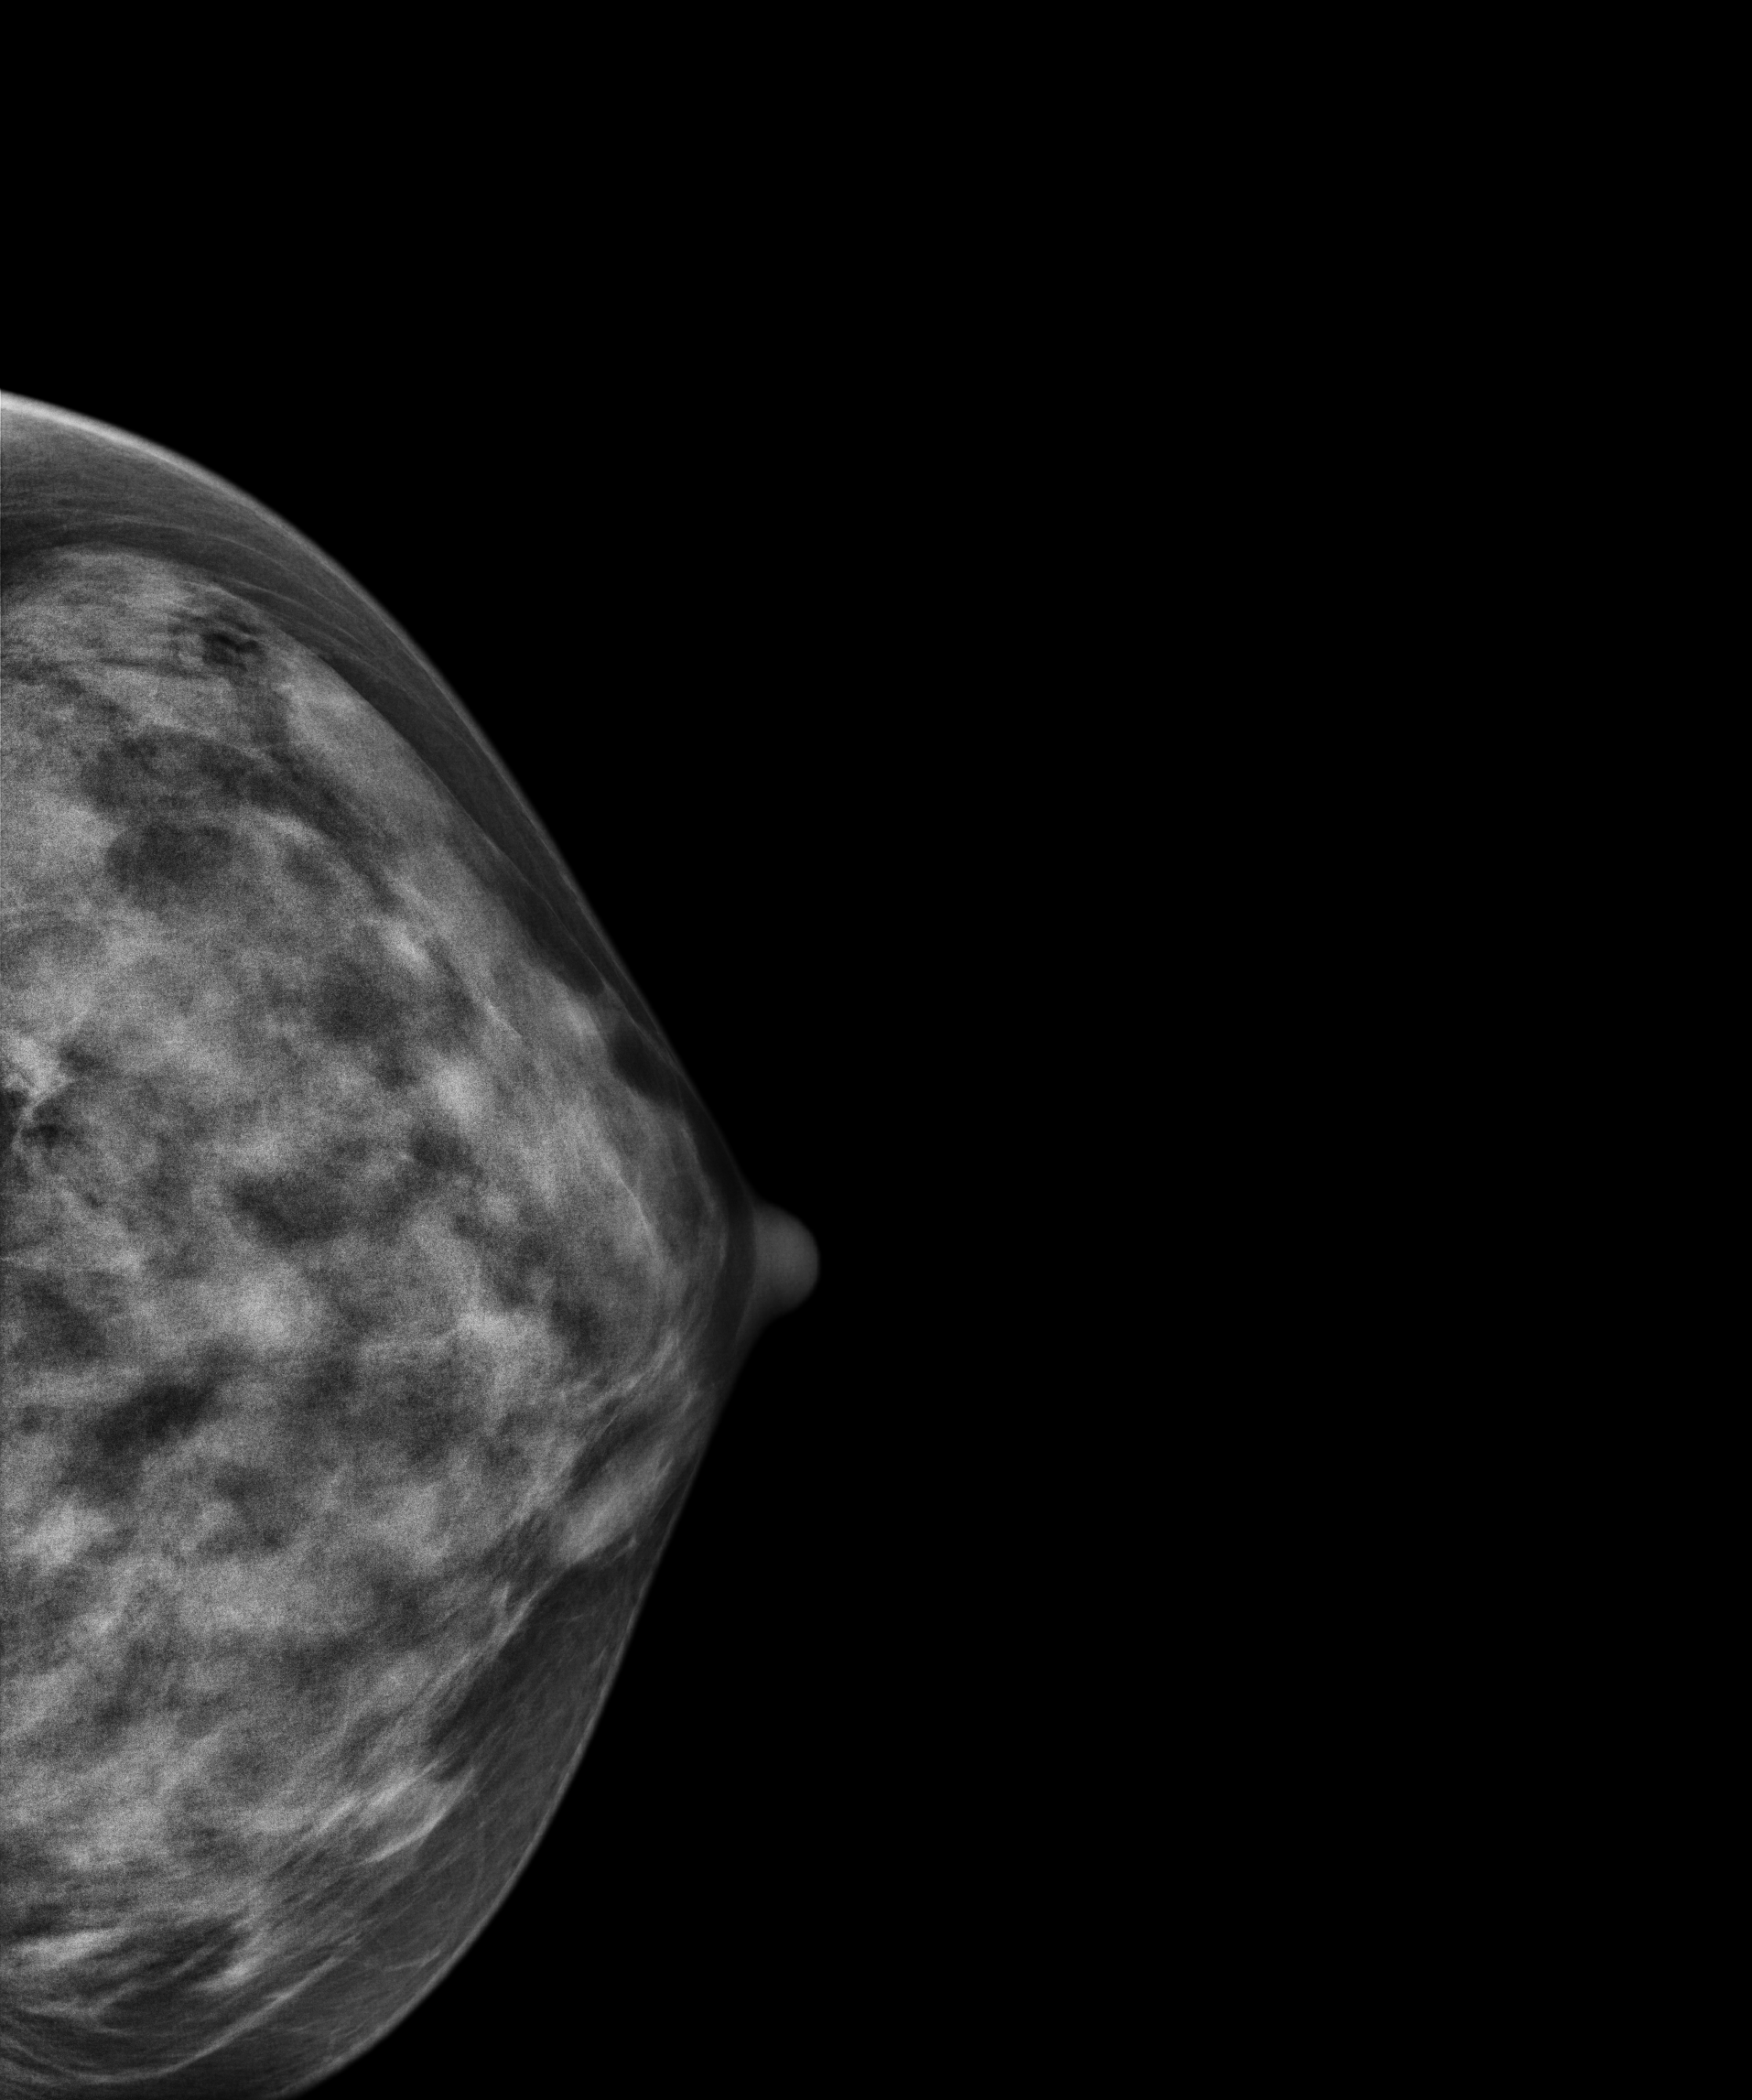
Mammogram — left CC. 38-year-old patient.
This breast has a mass, biopsy-confirmed benign.